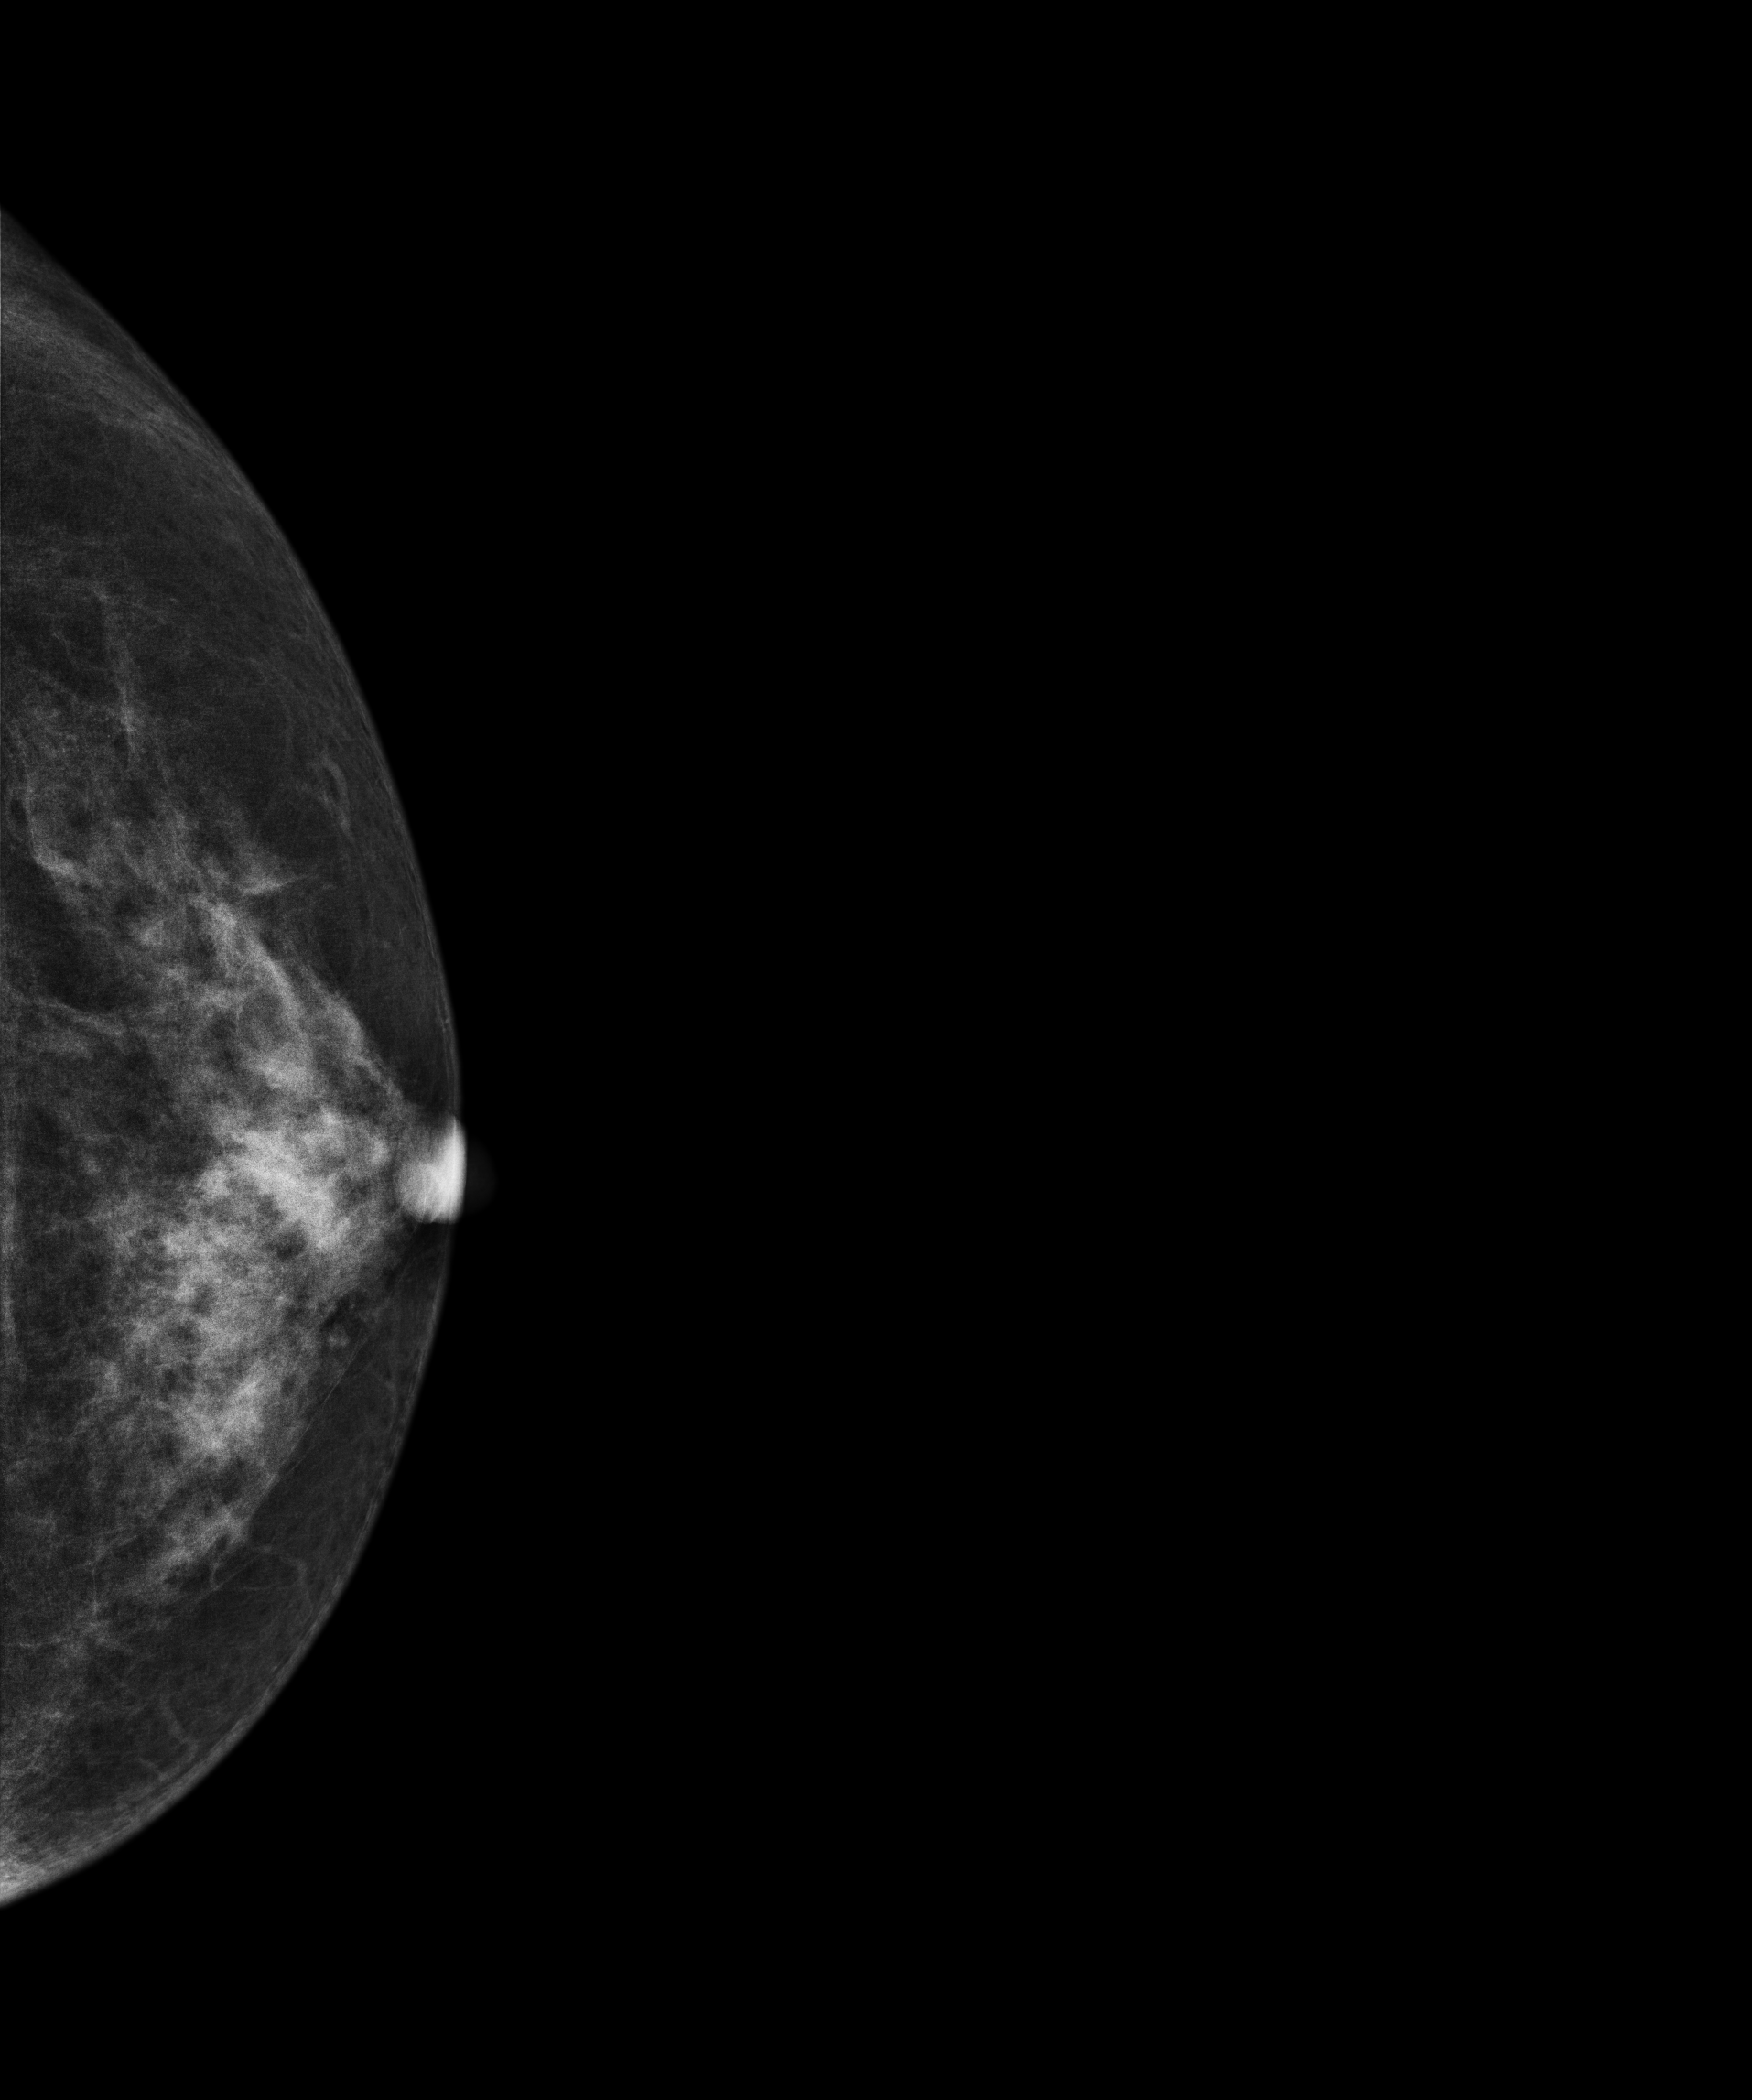
Digital mammography. Left breast, CC projection. 56-year-old patient.
Contralateral breast — no documented abnormality on this side.